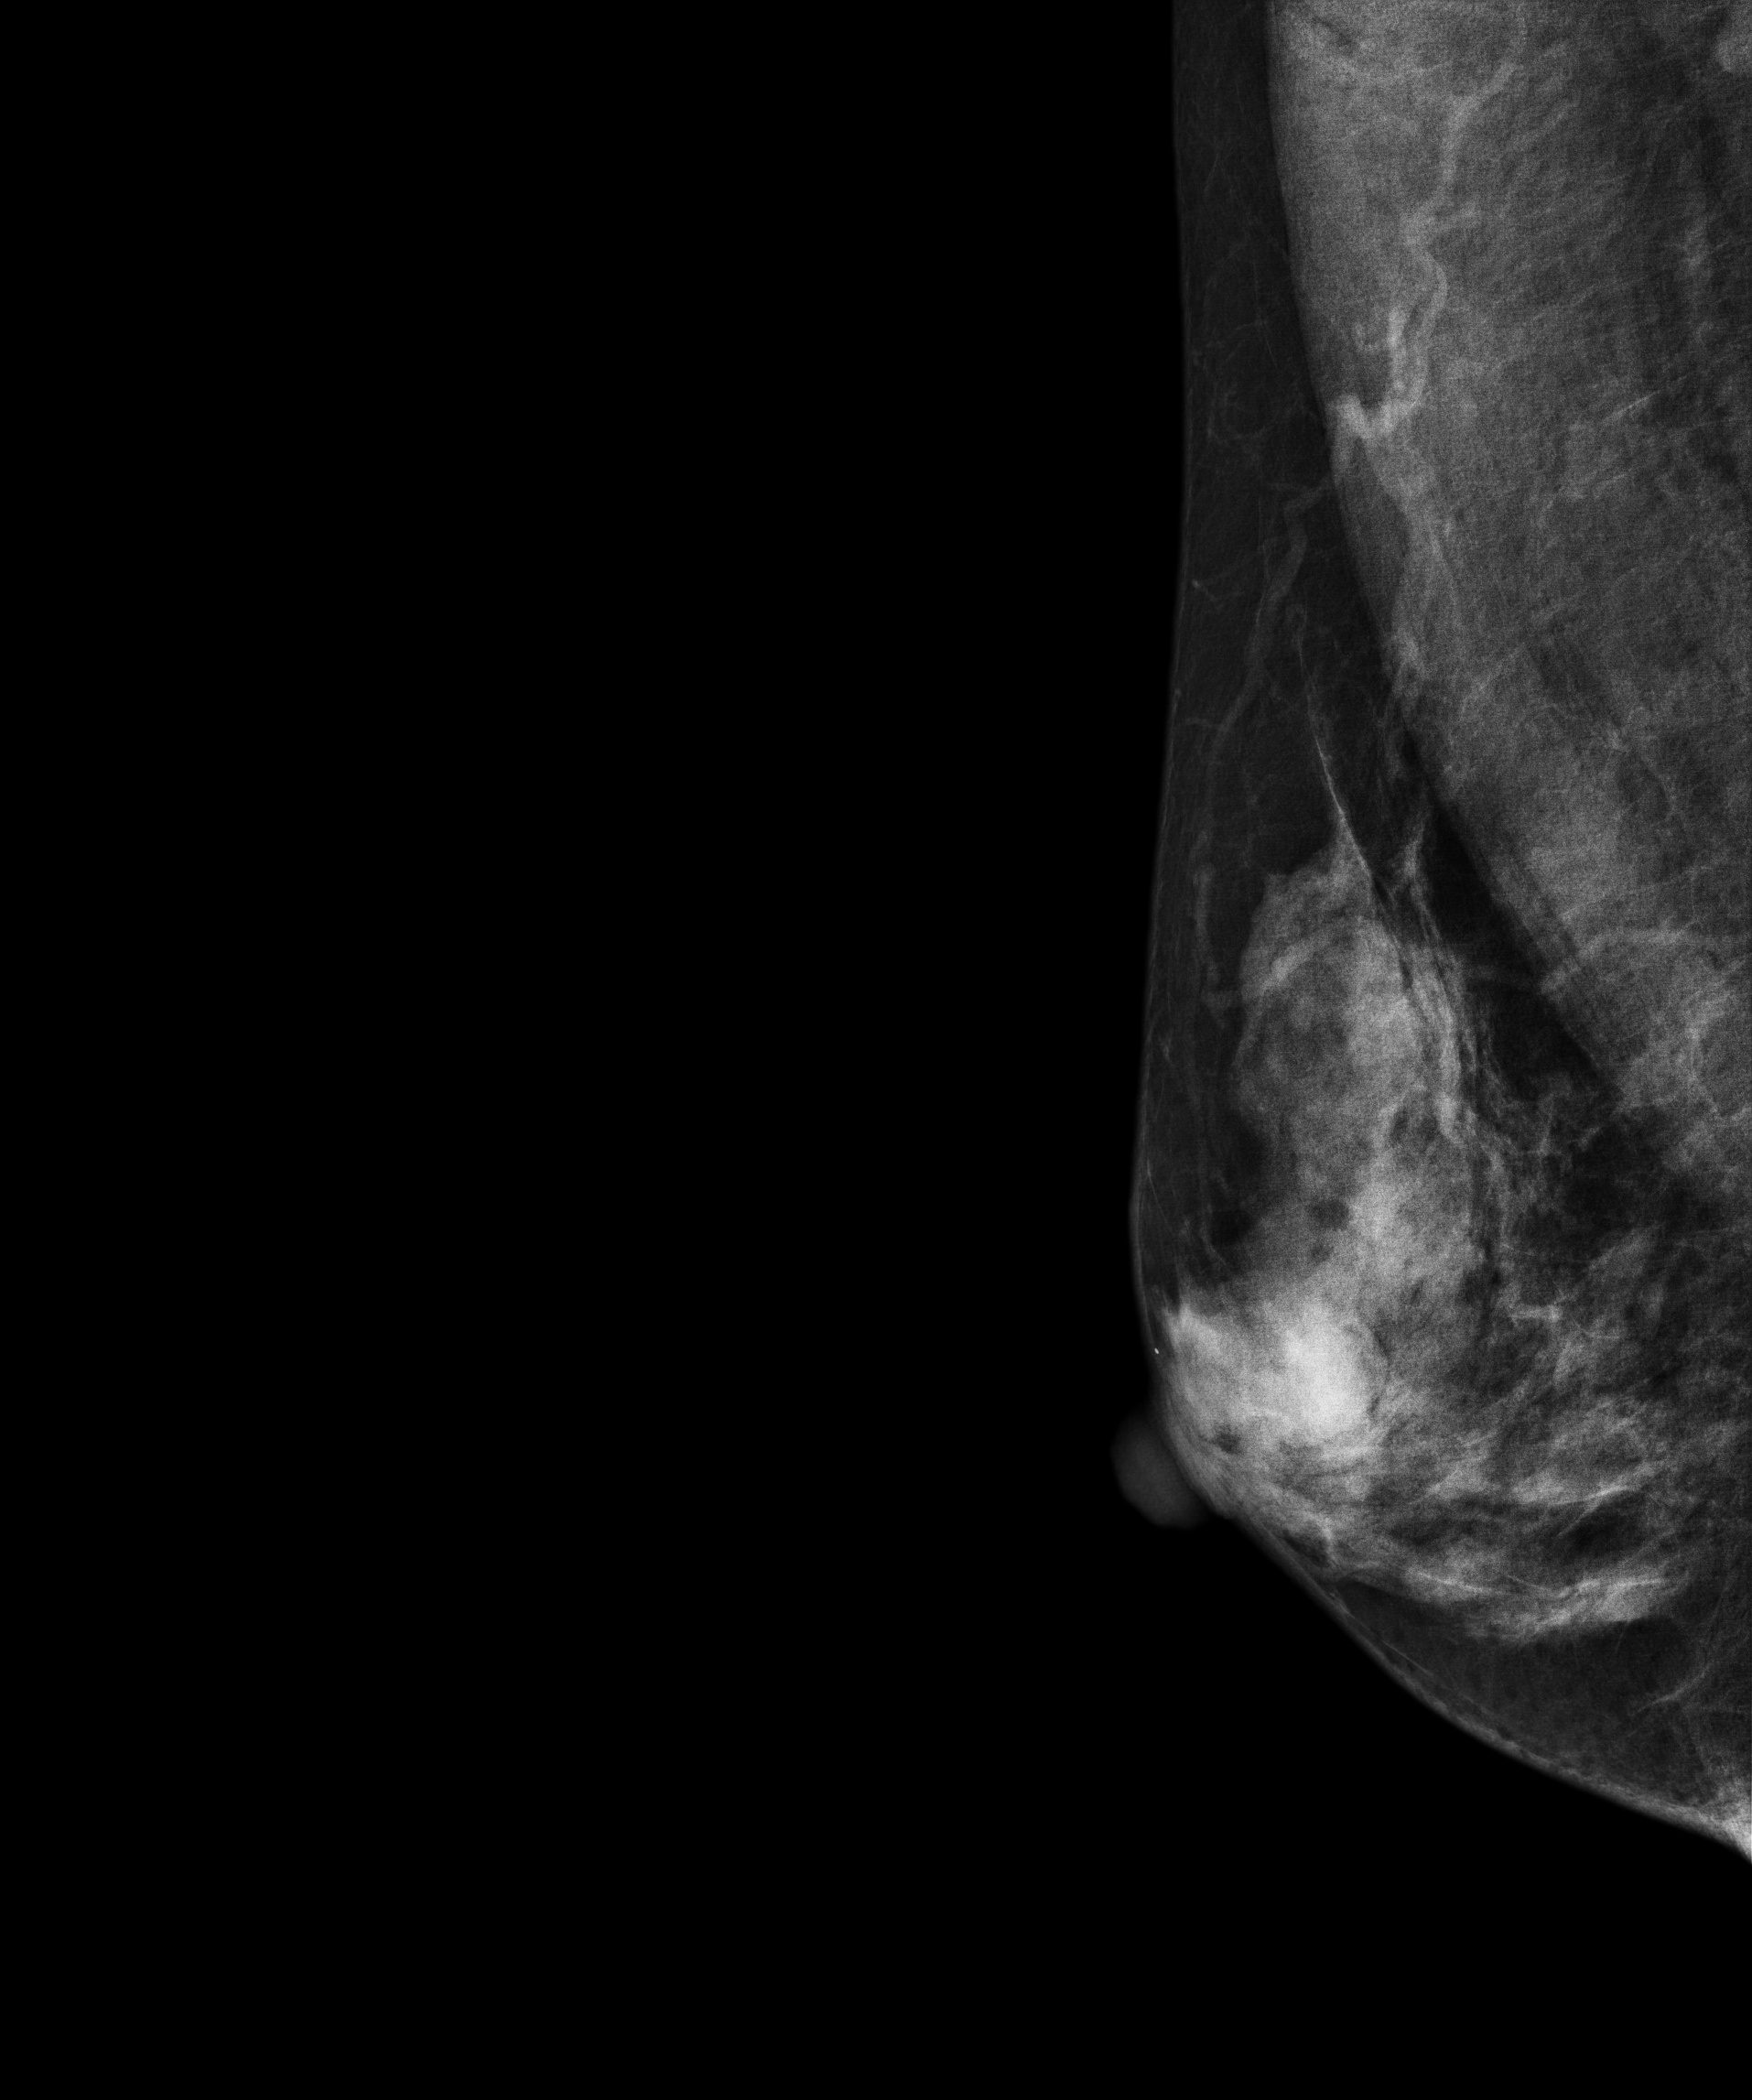
Right-breast mammogram, MLO. Patient age 48.
This breast has a mass, pathology-confirmed benign.